Mammogram, right breast, cranio-caudal view. 40 y/o patient.
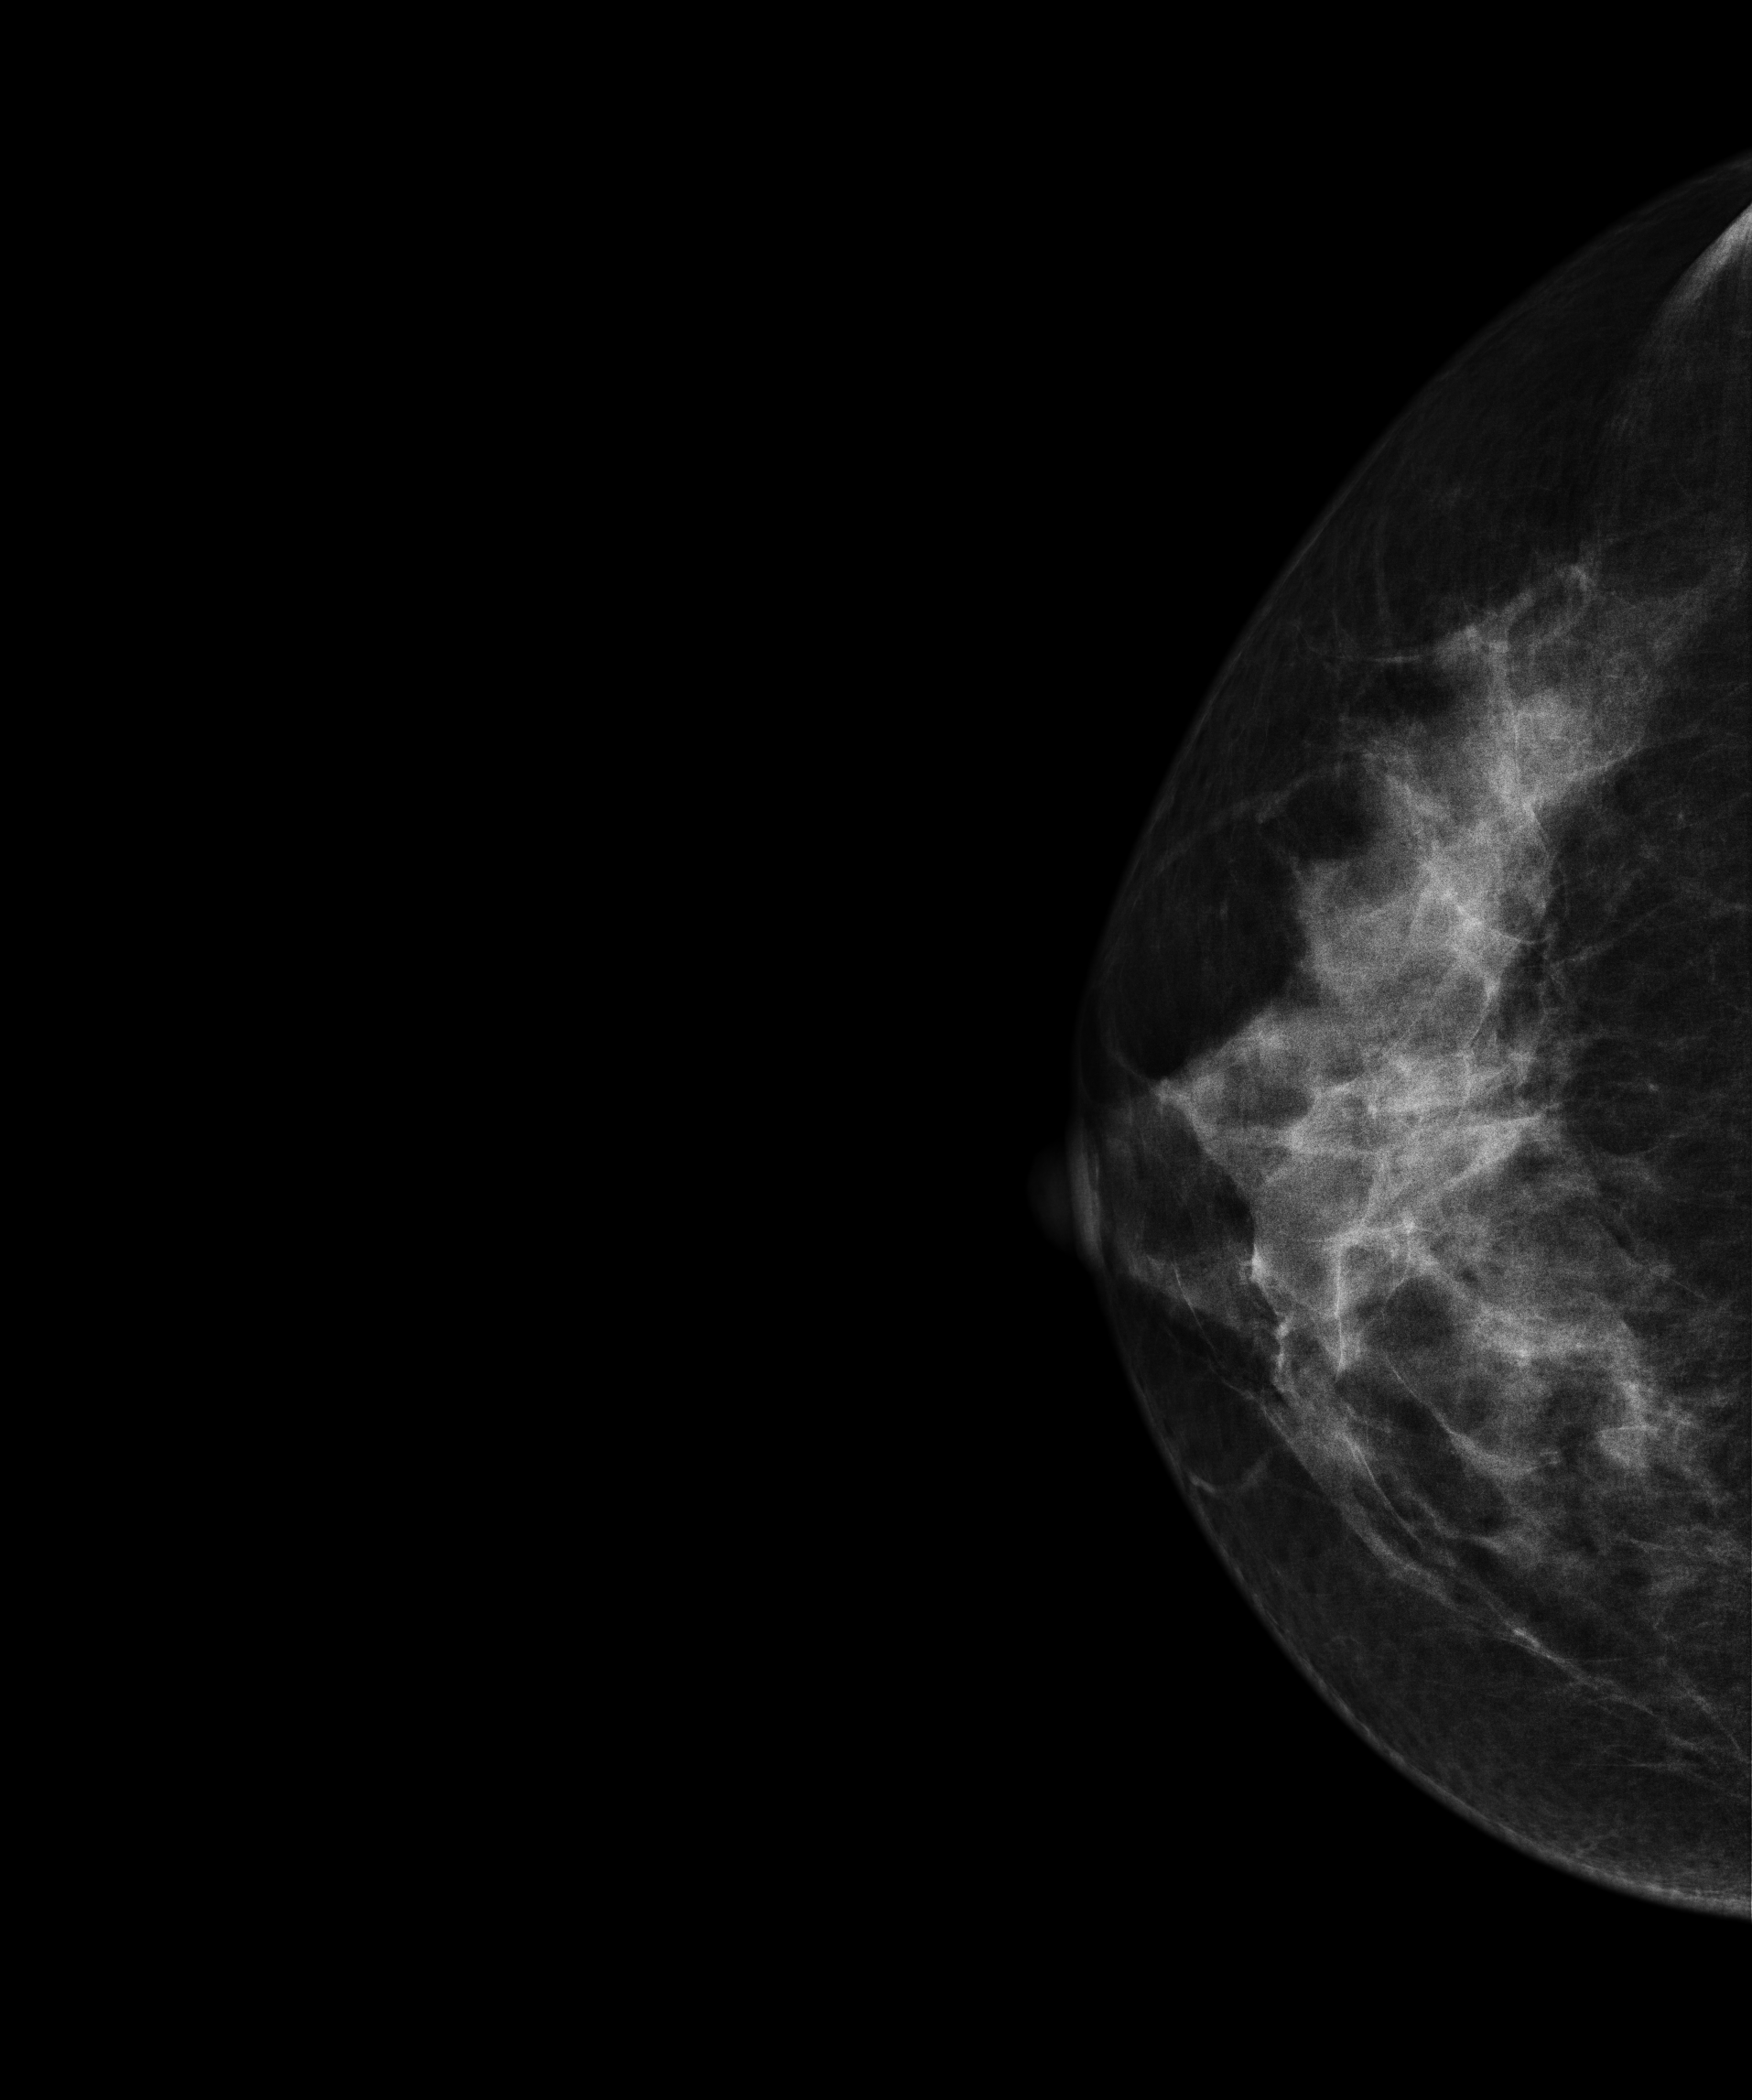
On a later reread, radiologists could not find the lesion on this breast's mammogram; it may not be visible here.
This breast has a mass, biopsy-proven benign.